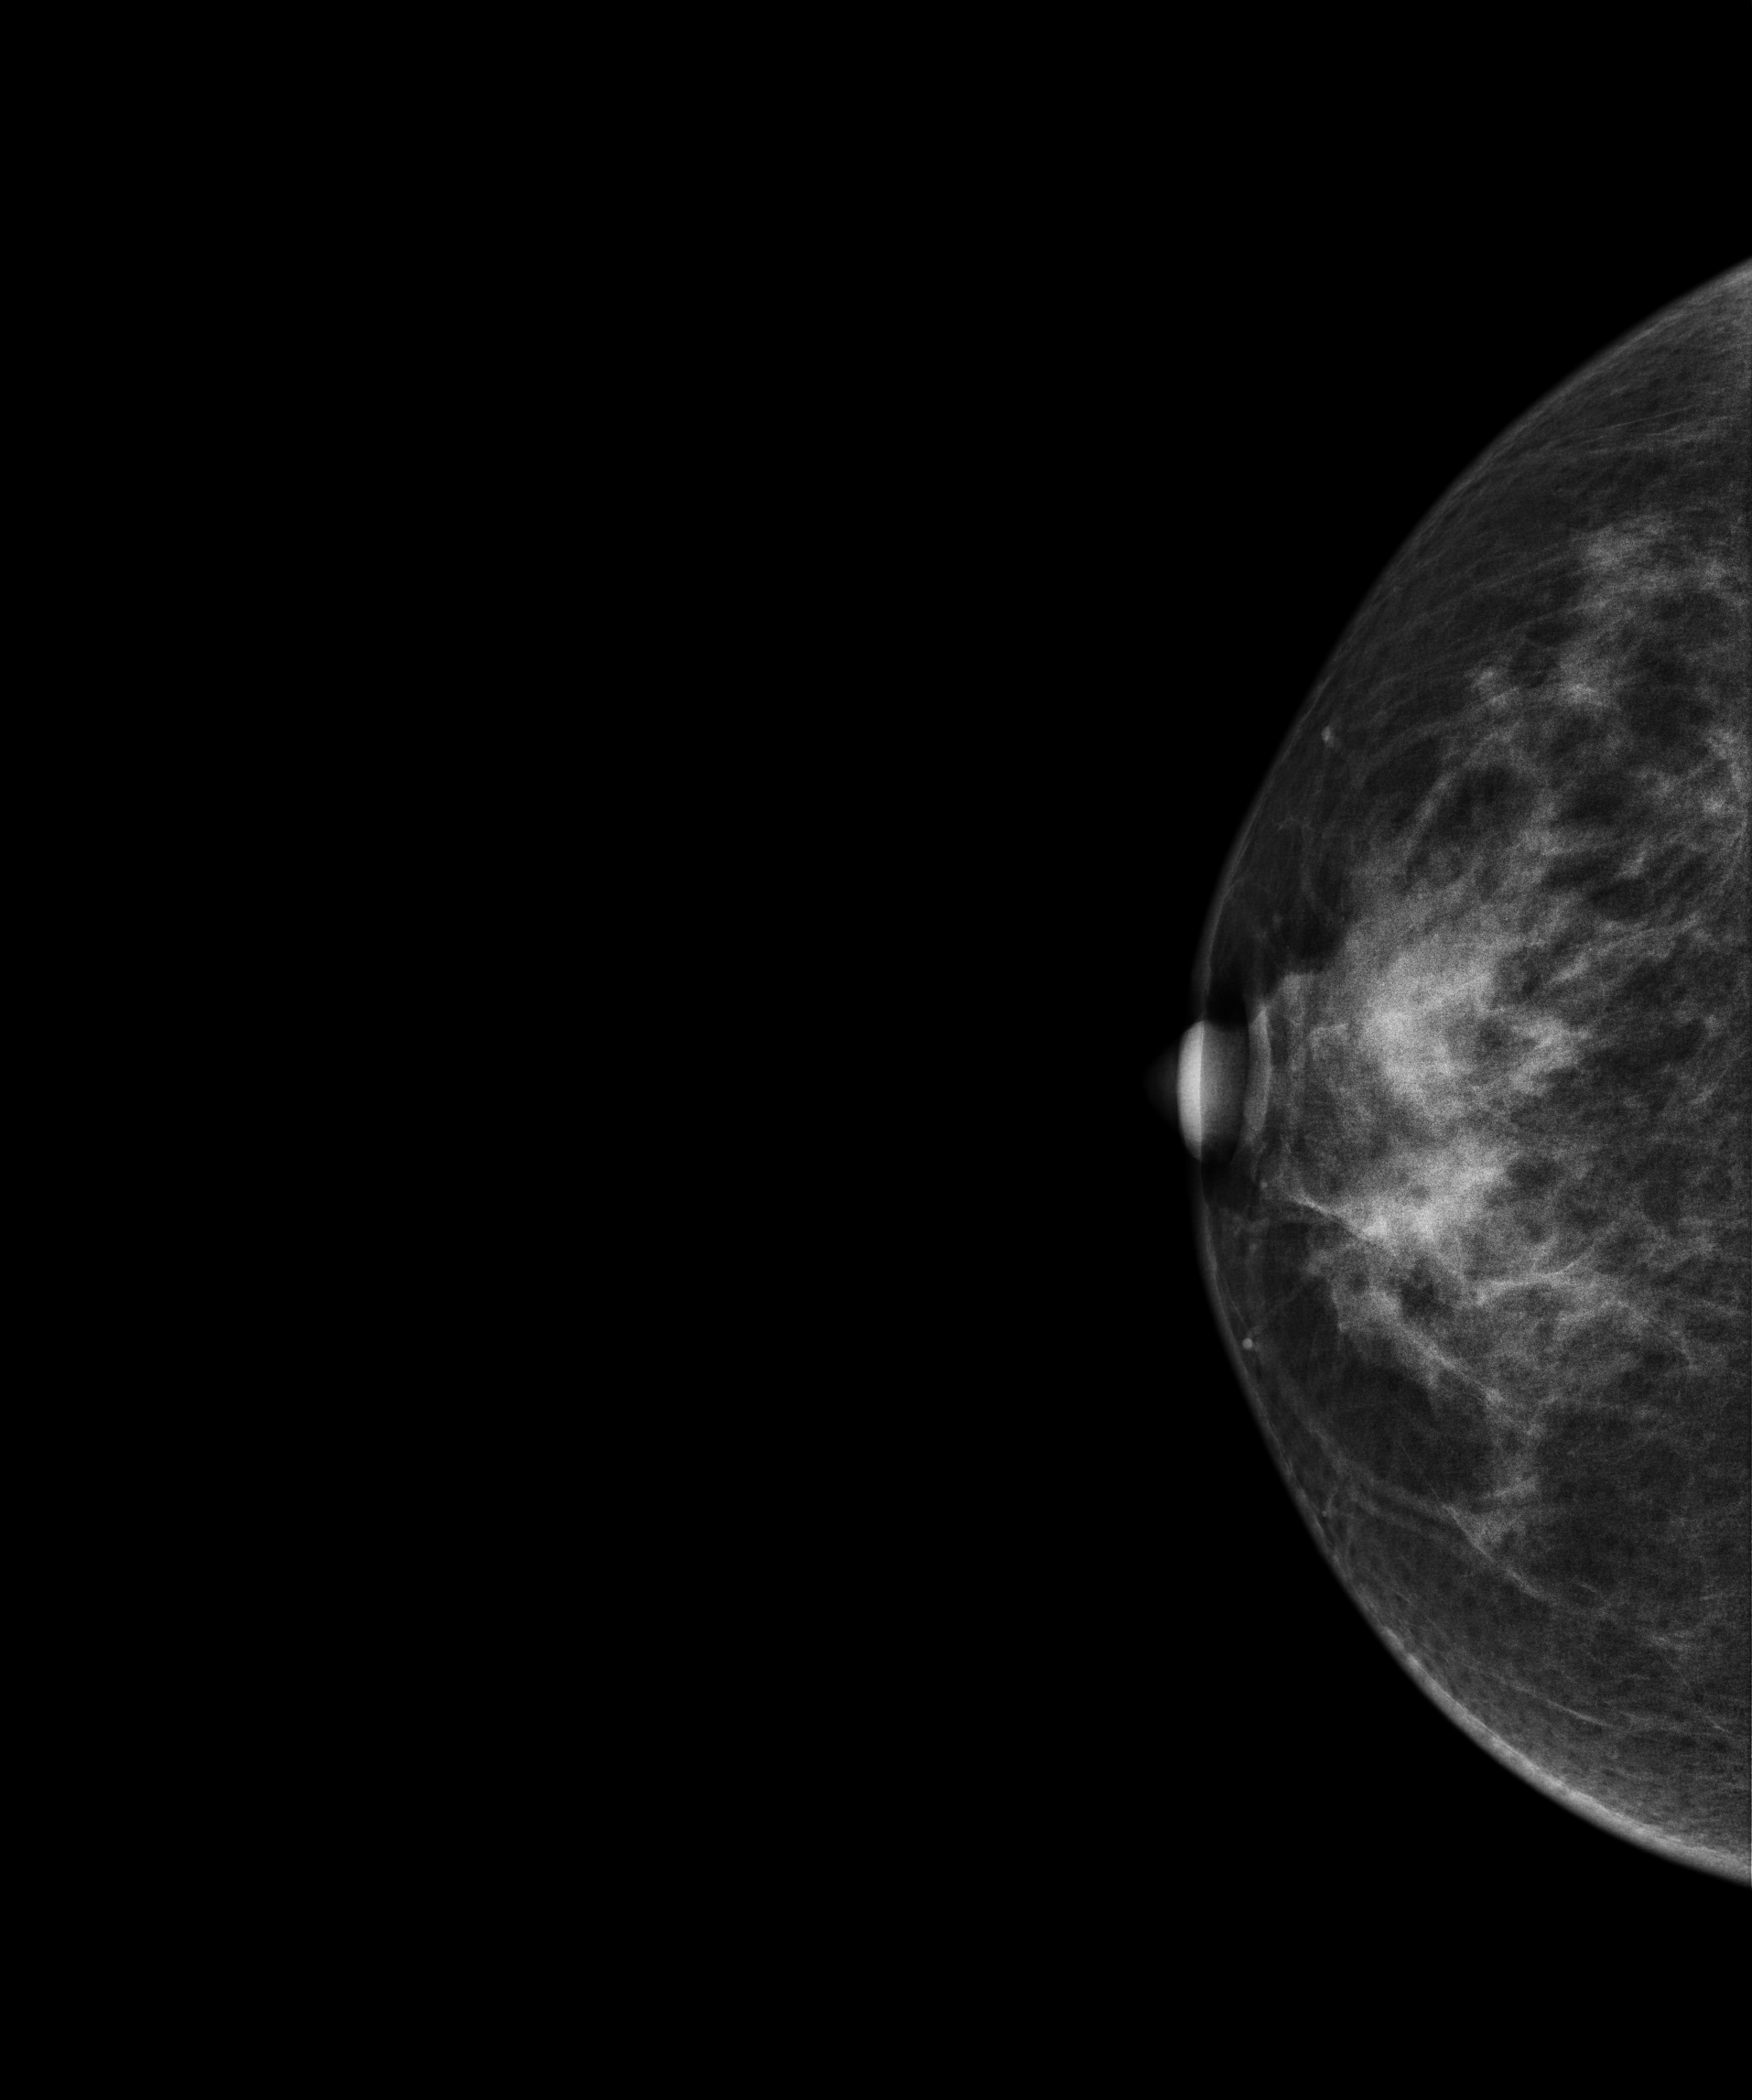
Mammogram, right breast, CC view. 59-year-old patient.
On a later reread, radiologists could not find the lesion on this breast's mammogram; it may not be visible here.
This breast has a mass, biopsy-proven benign.